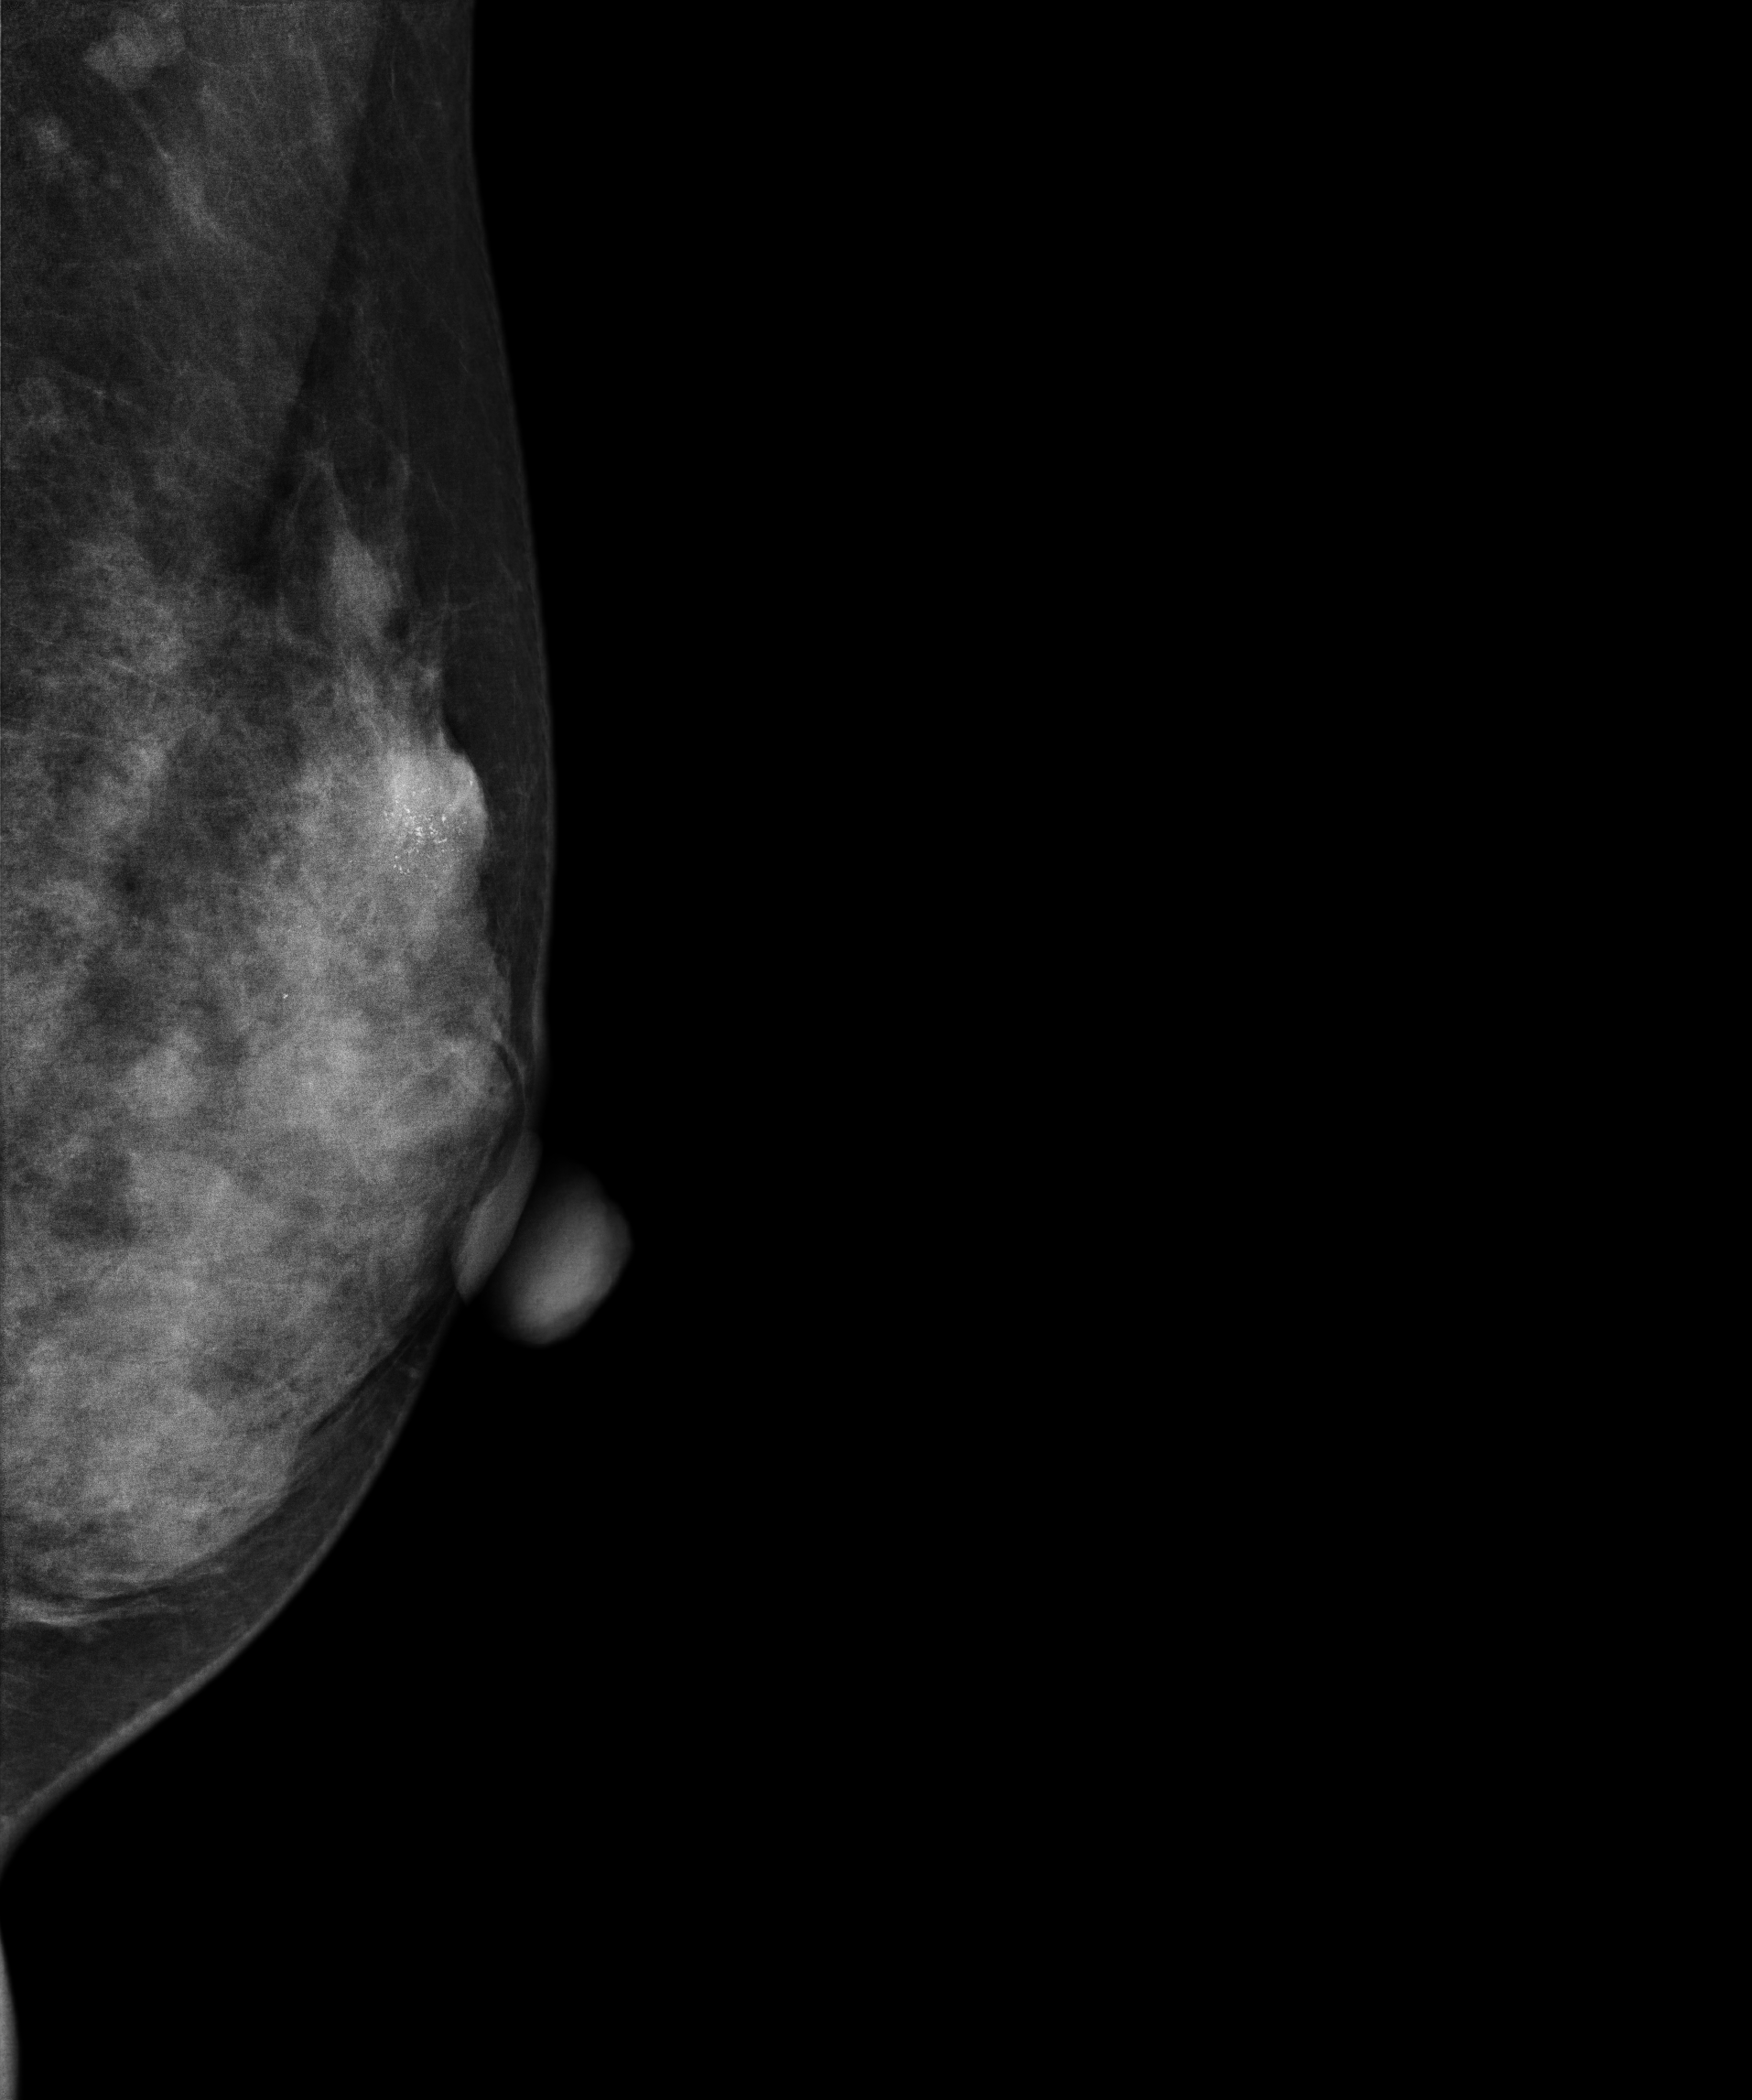
Digital mammography. Left breast, MLO projection. Patient age 38.
This breast has calcifications, biopsy-proven malignant.